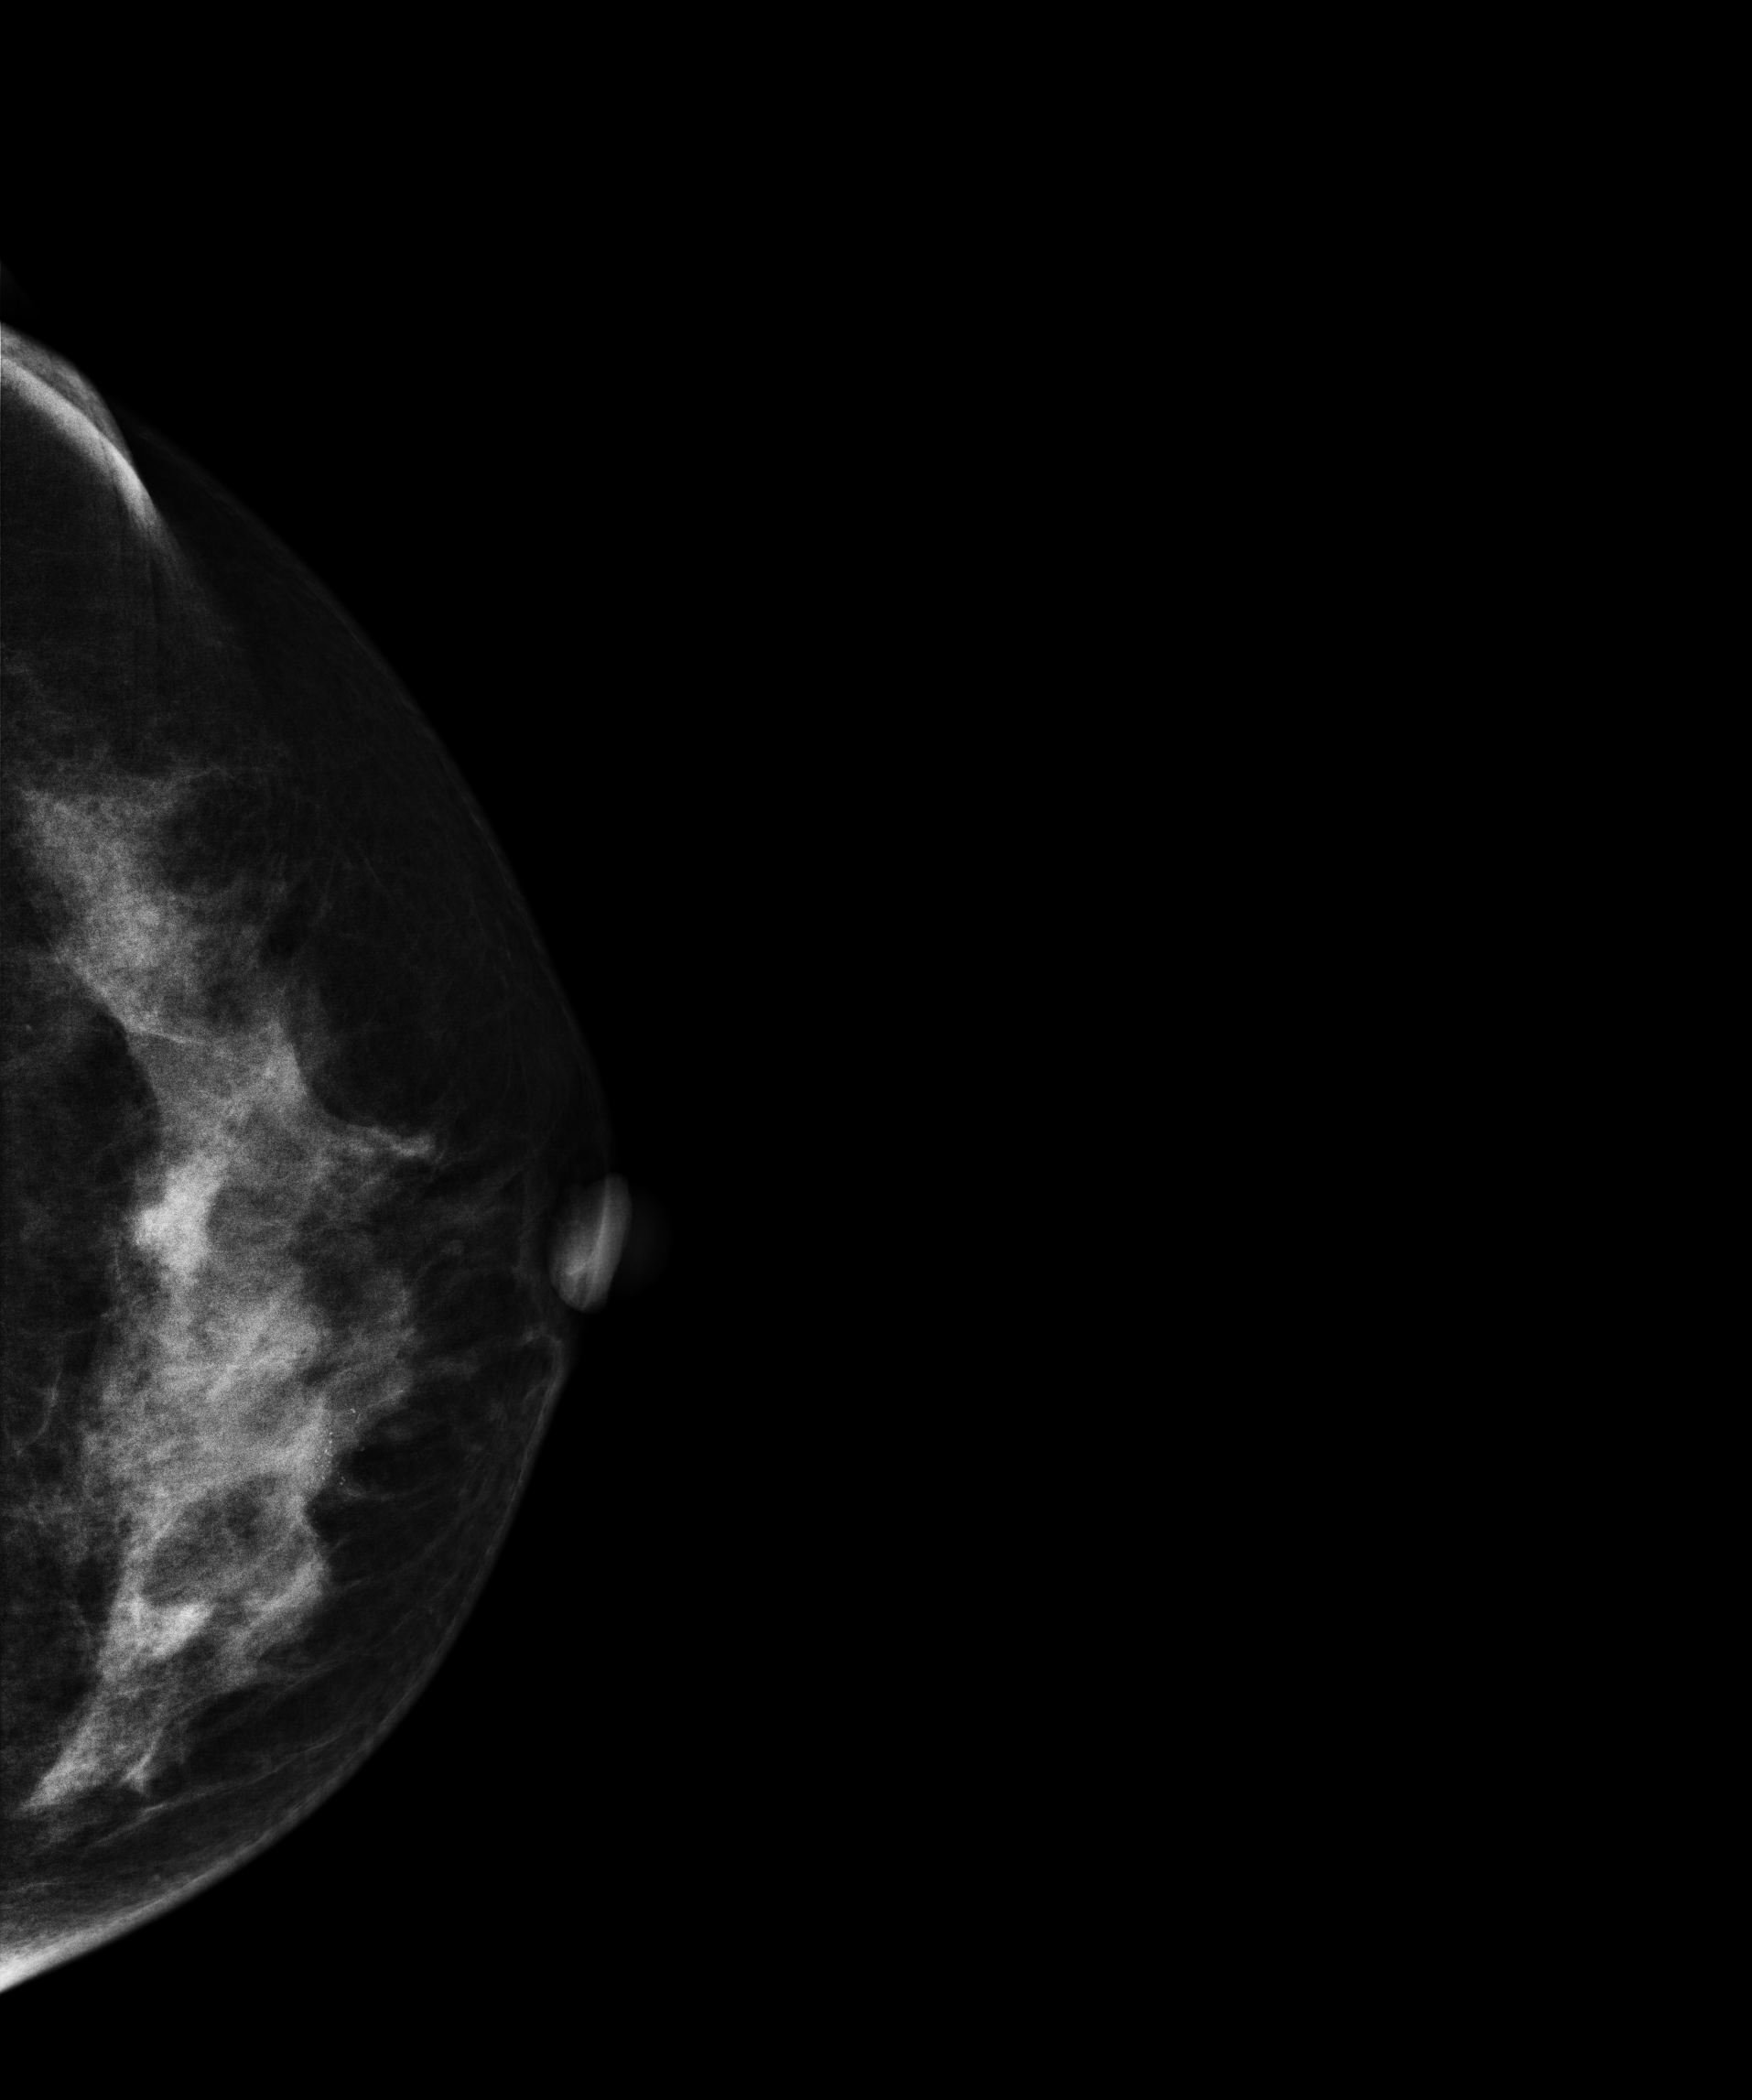
Digital mammography. Left breast, cranio-caudal projection. 53-year-old patient.
This breast has calcifications, pathology-confirmed malignant. Molecular subtype: luminal B.